Digital mammography. Left breast, CC projection. 37 y/o patient.
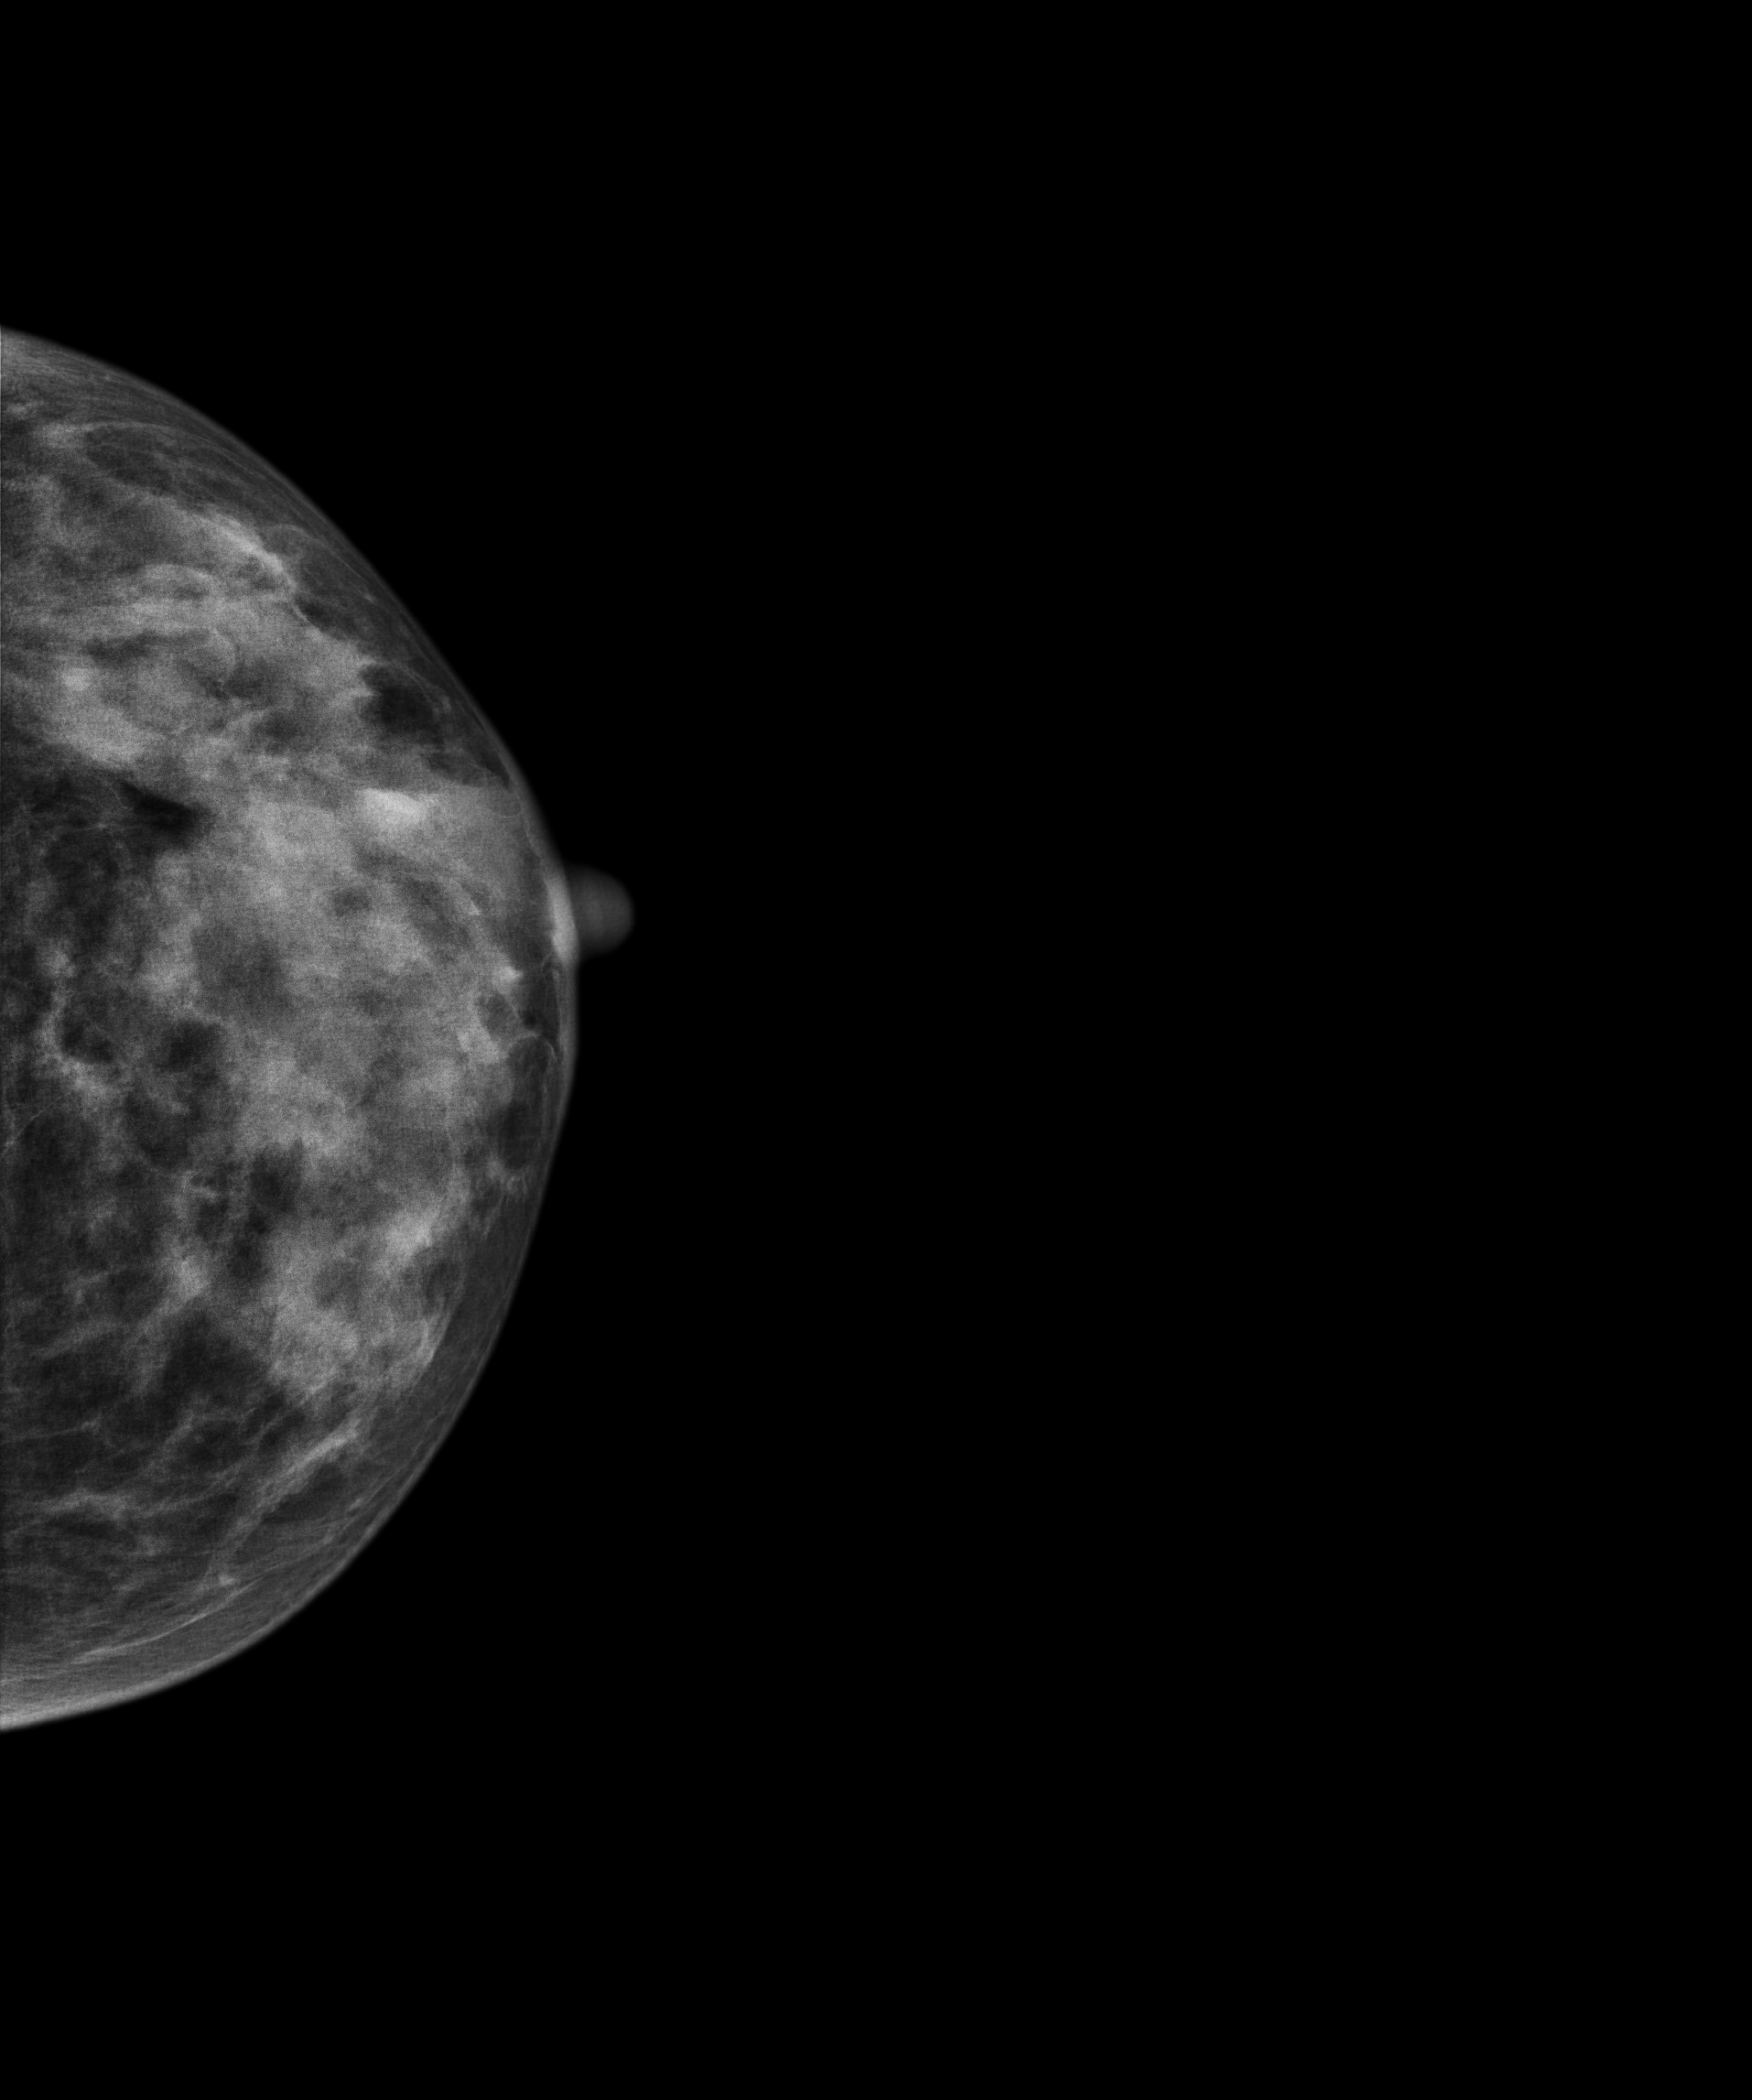
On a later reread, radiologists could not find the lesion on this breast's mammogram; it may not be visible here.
This breast has a mass, histologically confirmed benign.